Digital mammography. Right breast, cranio-caudal projection. 45-year-old patient.
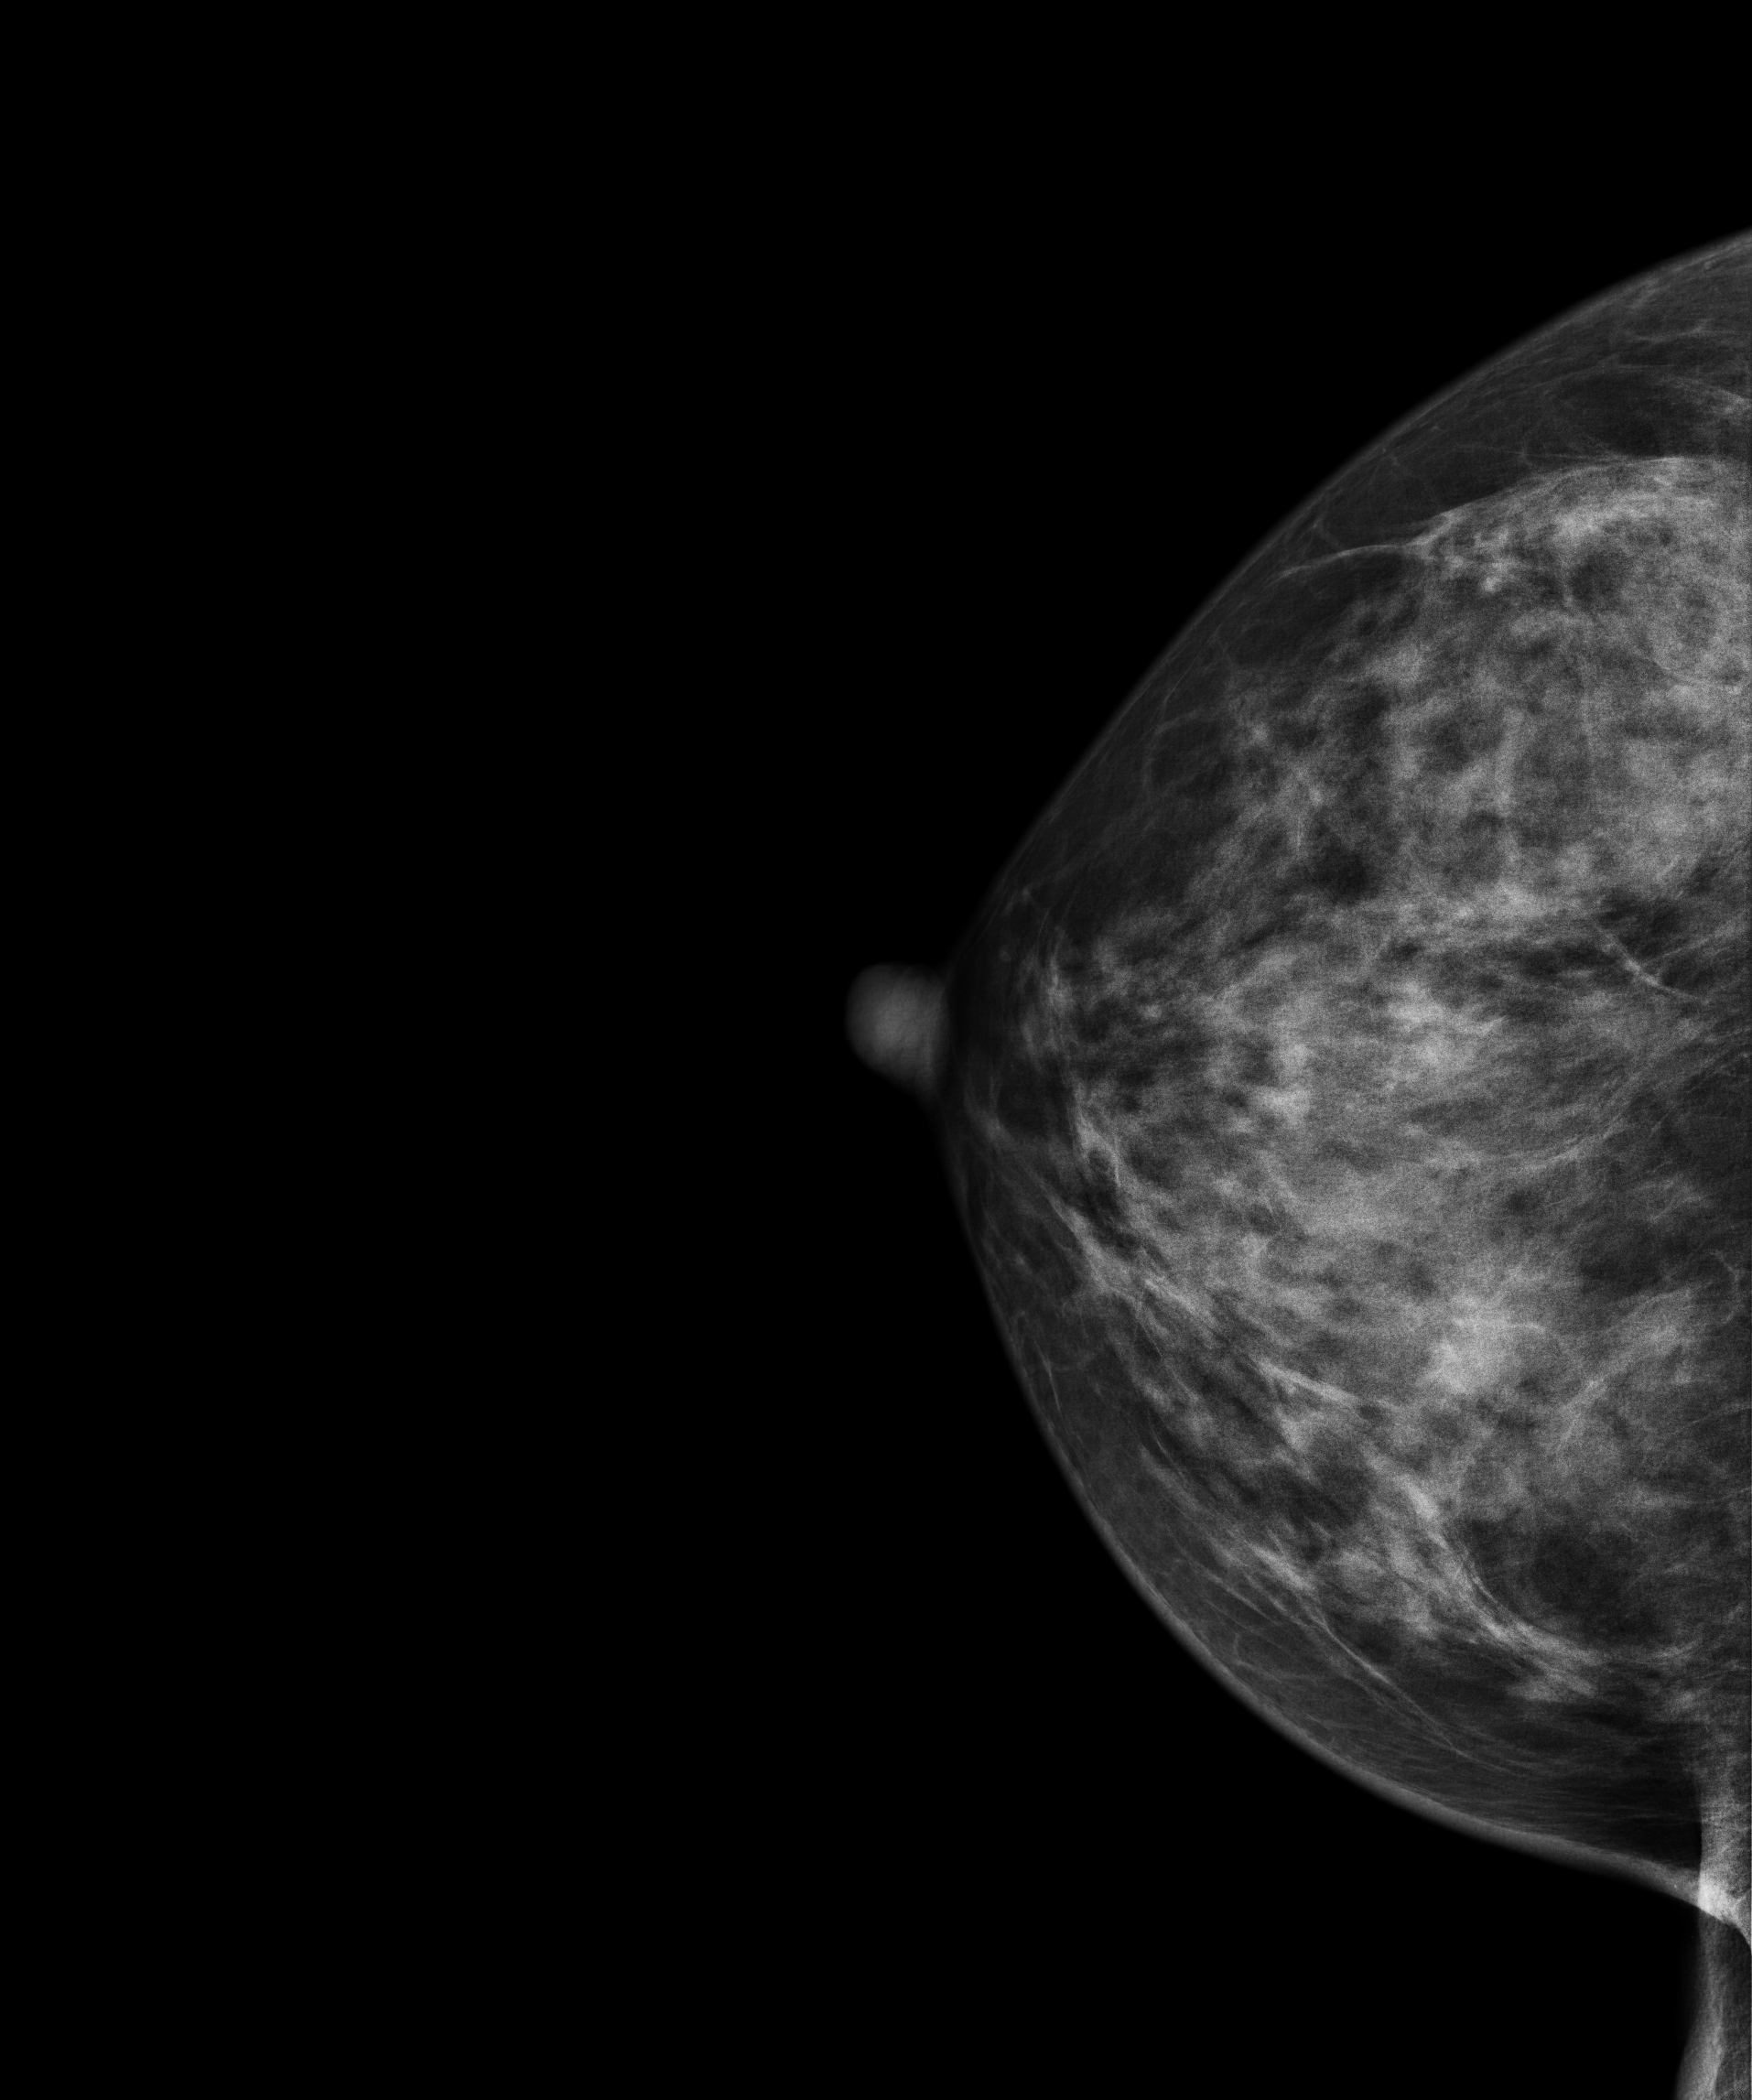
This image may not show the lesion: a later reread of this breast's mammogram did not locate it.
This breast has a mass and calcifications, biopsy-confirmed malignant. Molecular subtype: luminal B.